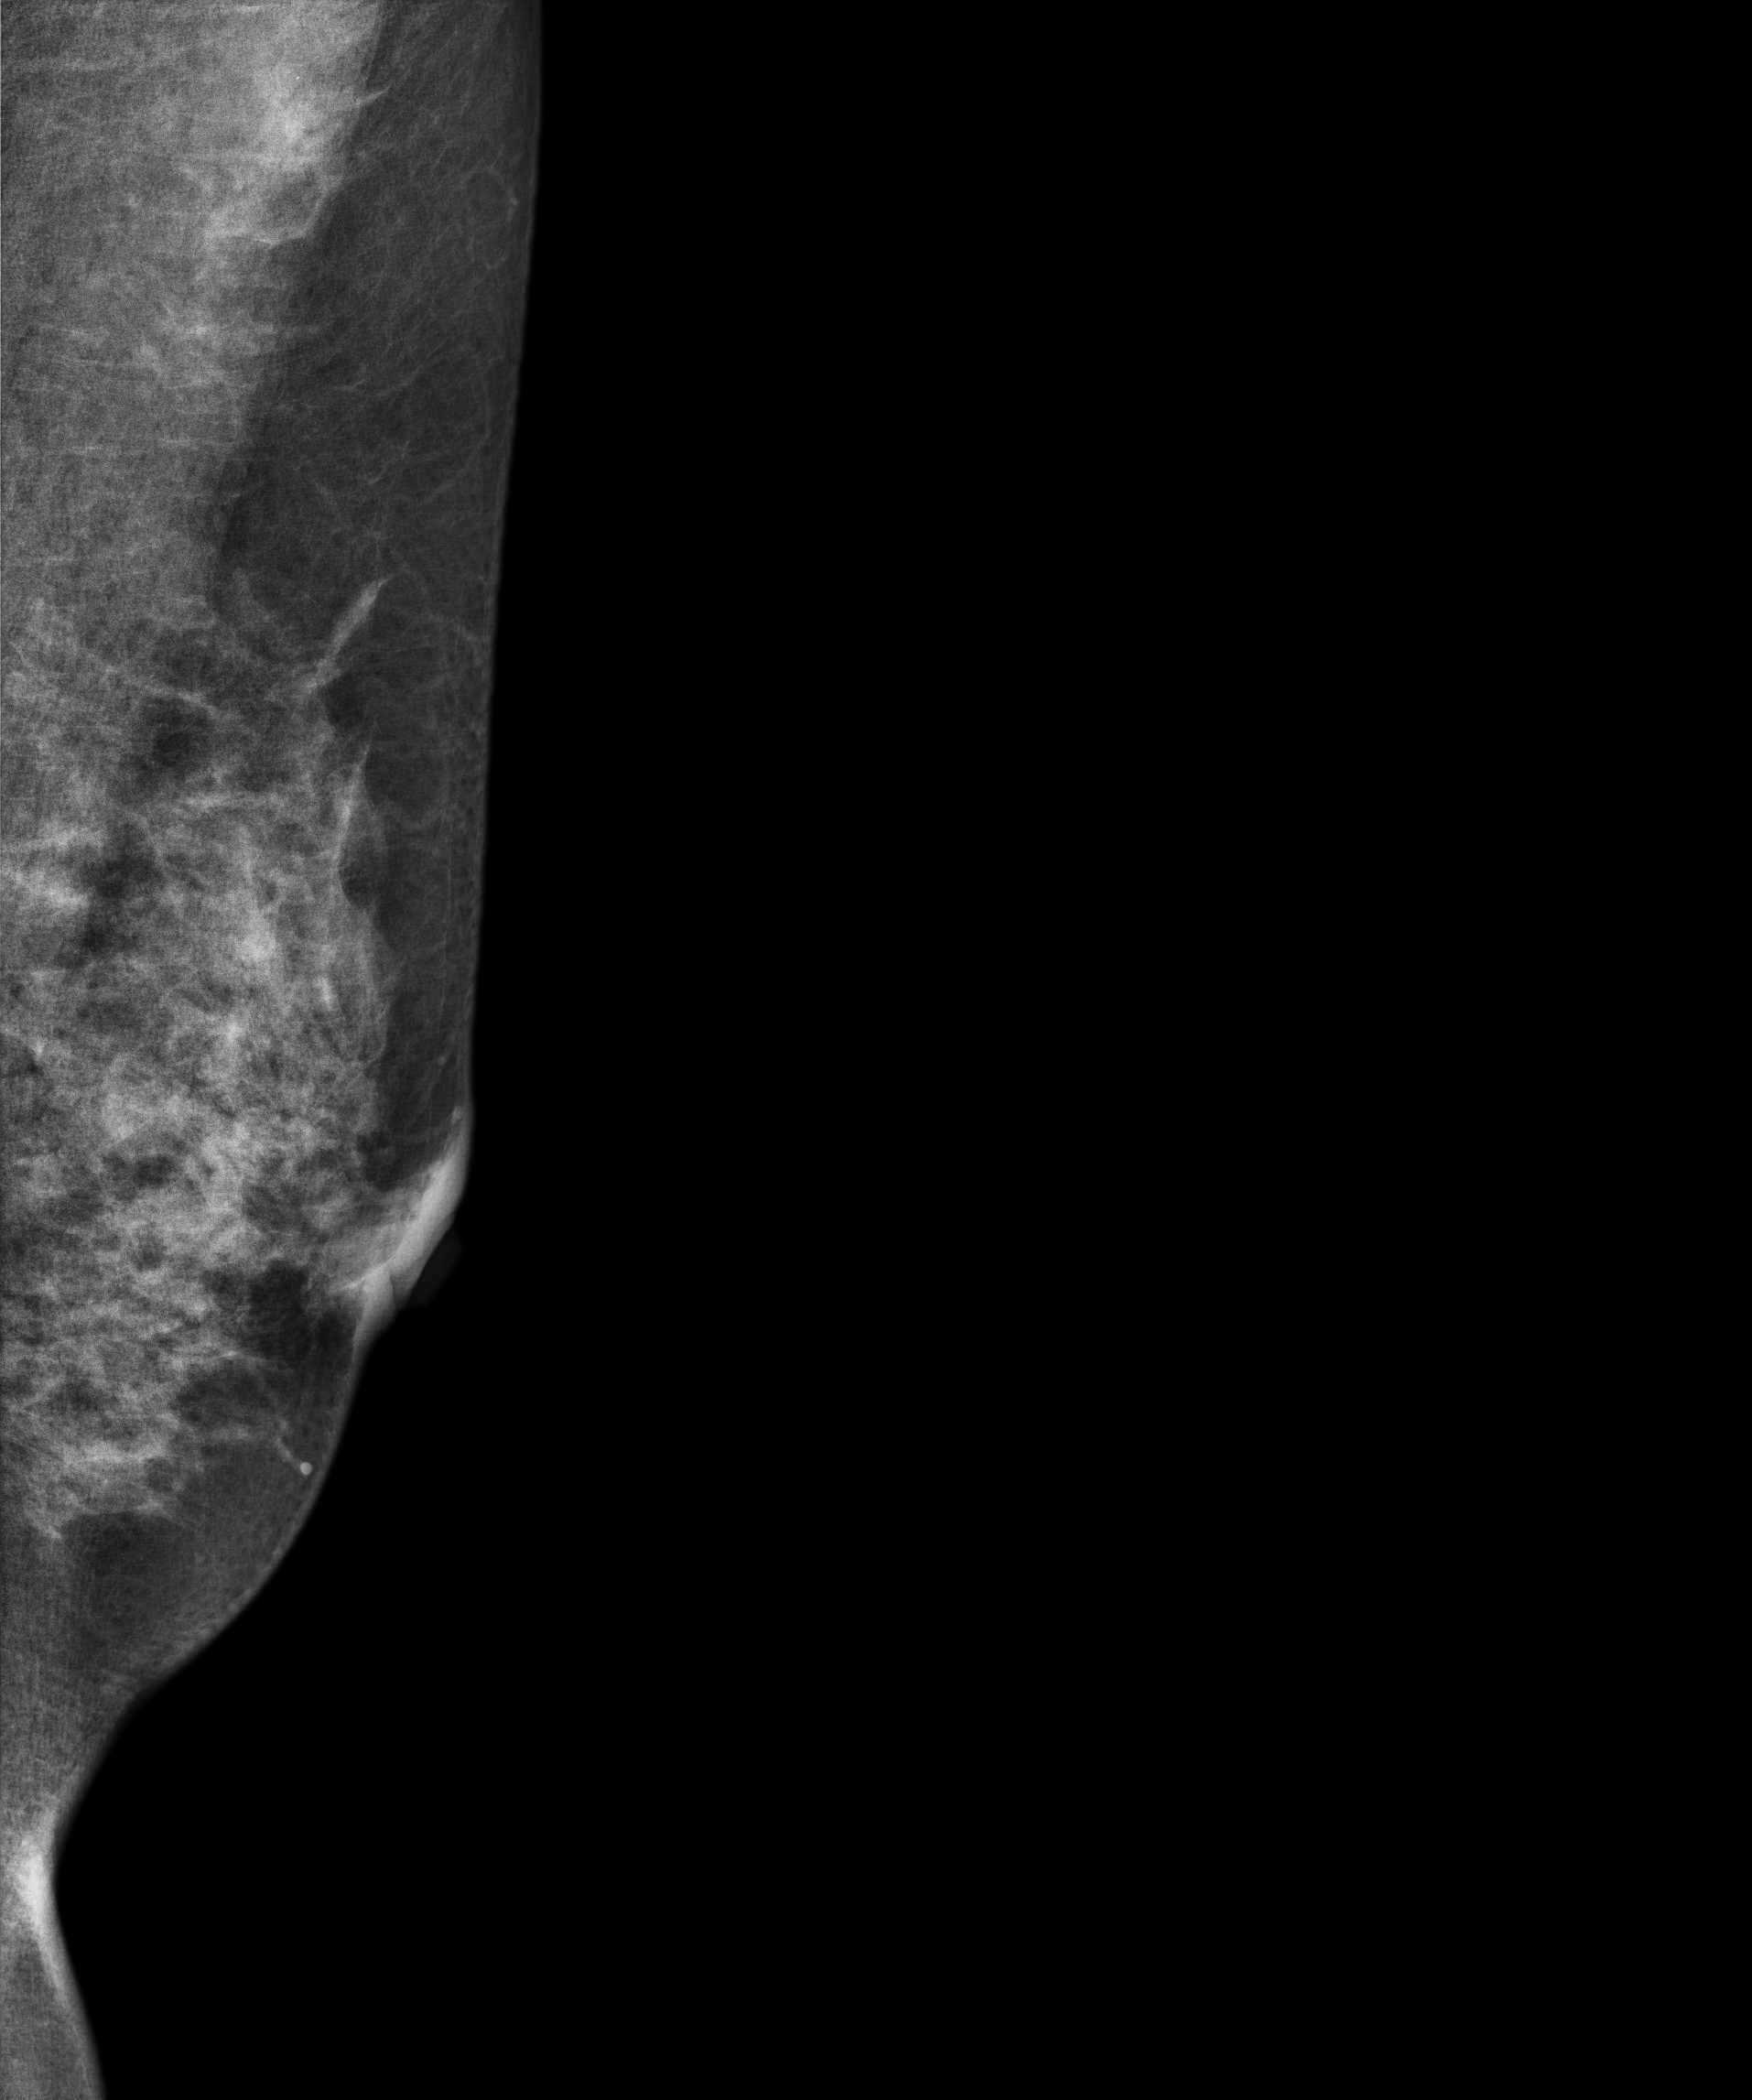
Mammogram, left breast, medio-lateral oblique view. Patient age 47.
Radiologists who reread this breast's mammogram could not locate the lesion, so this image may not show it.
This breast has a mass, histologically confirmed benign.